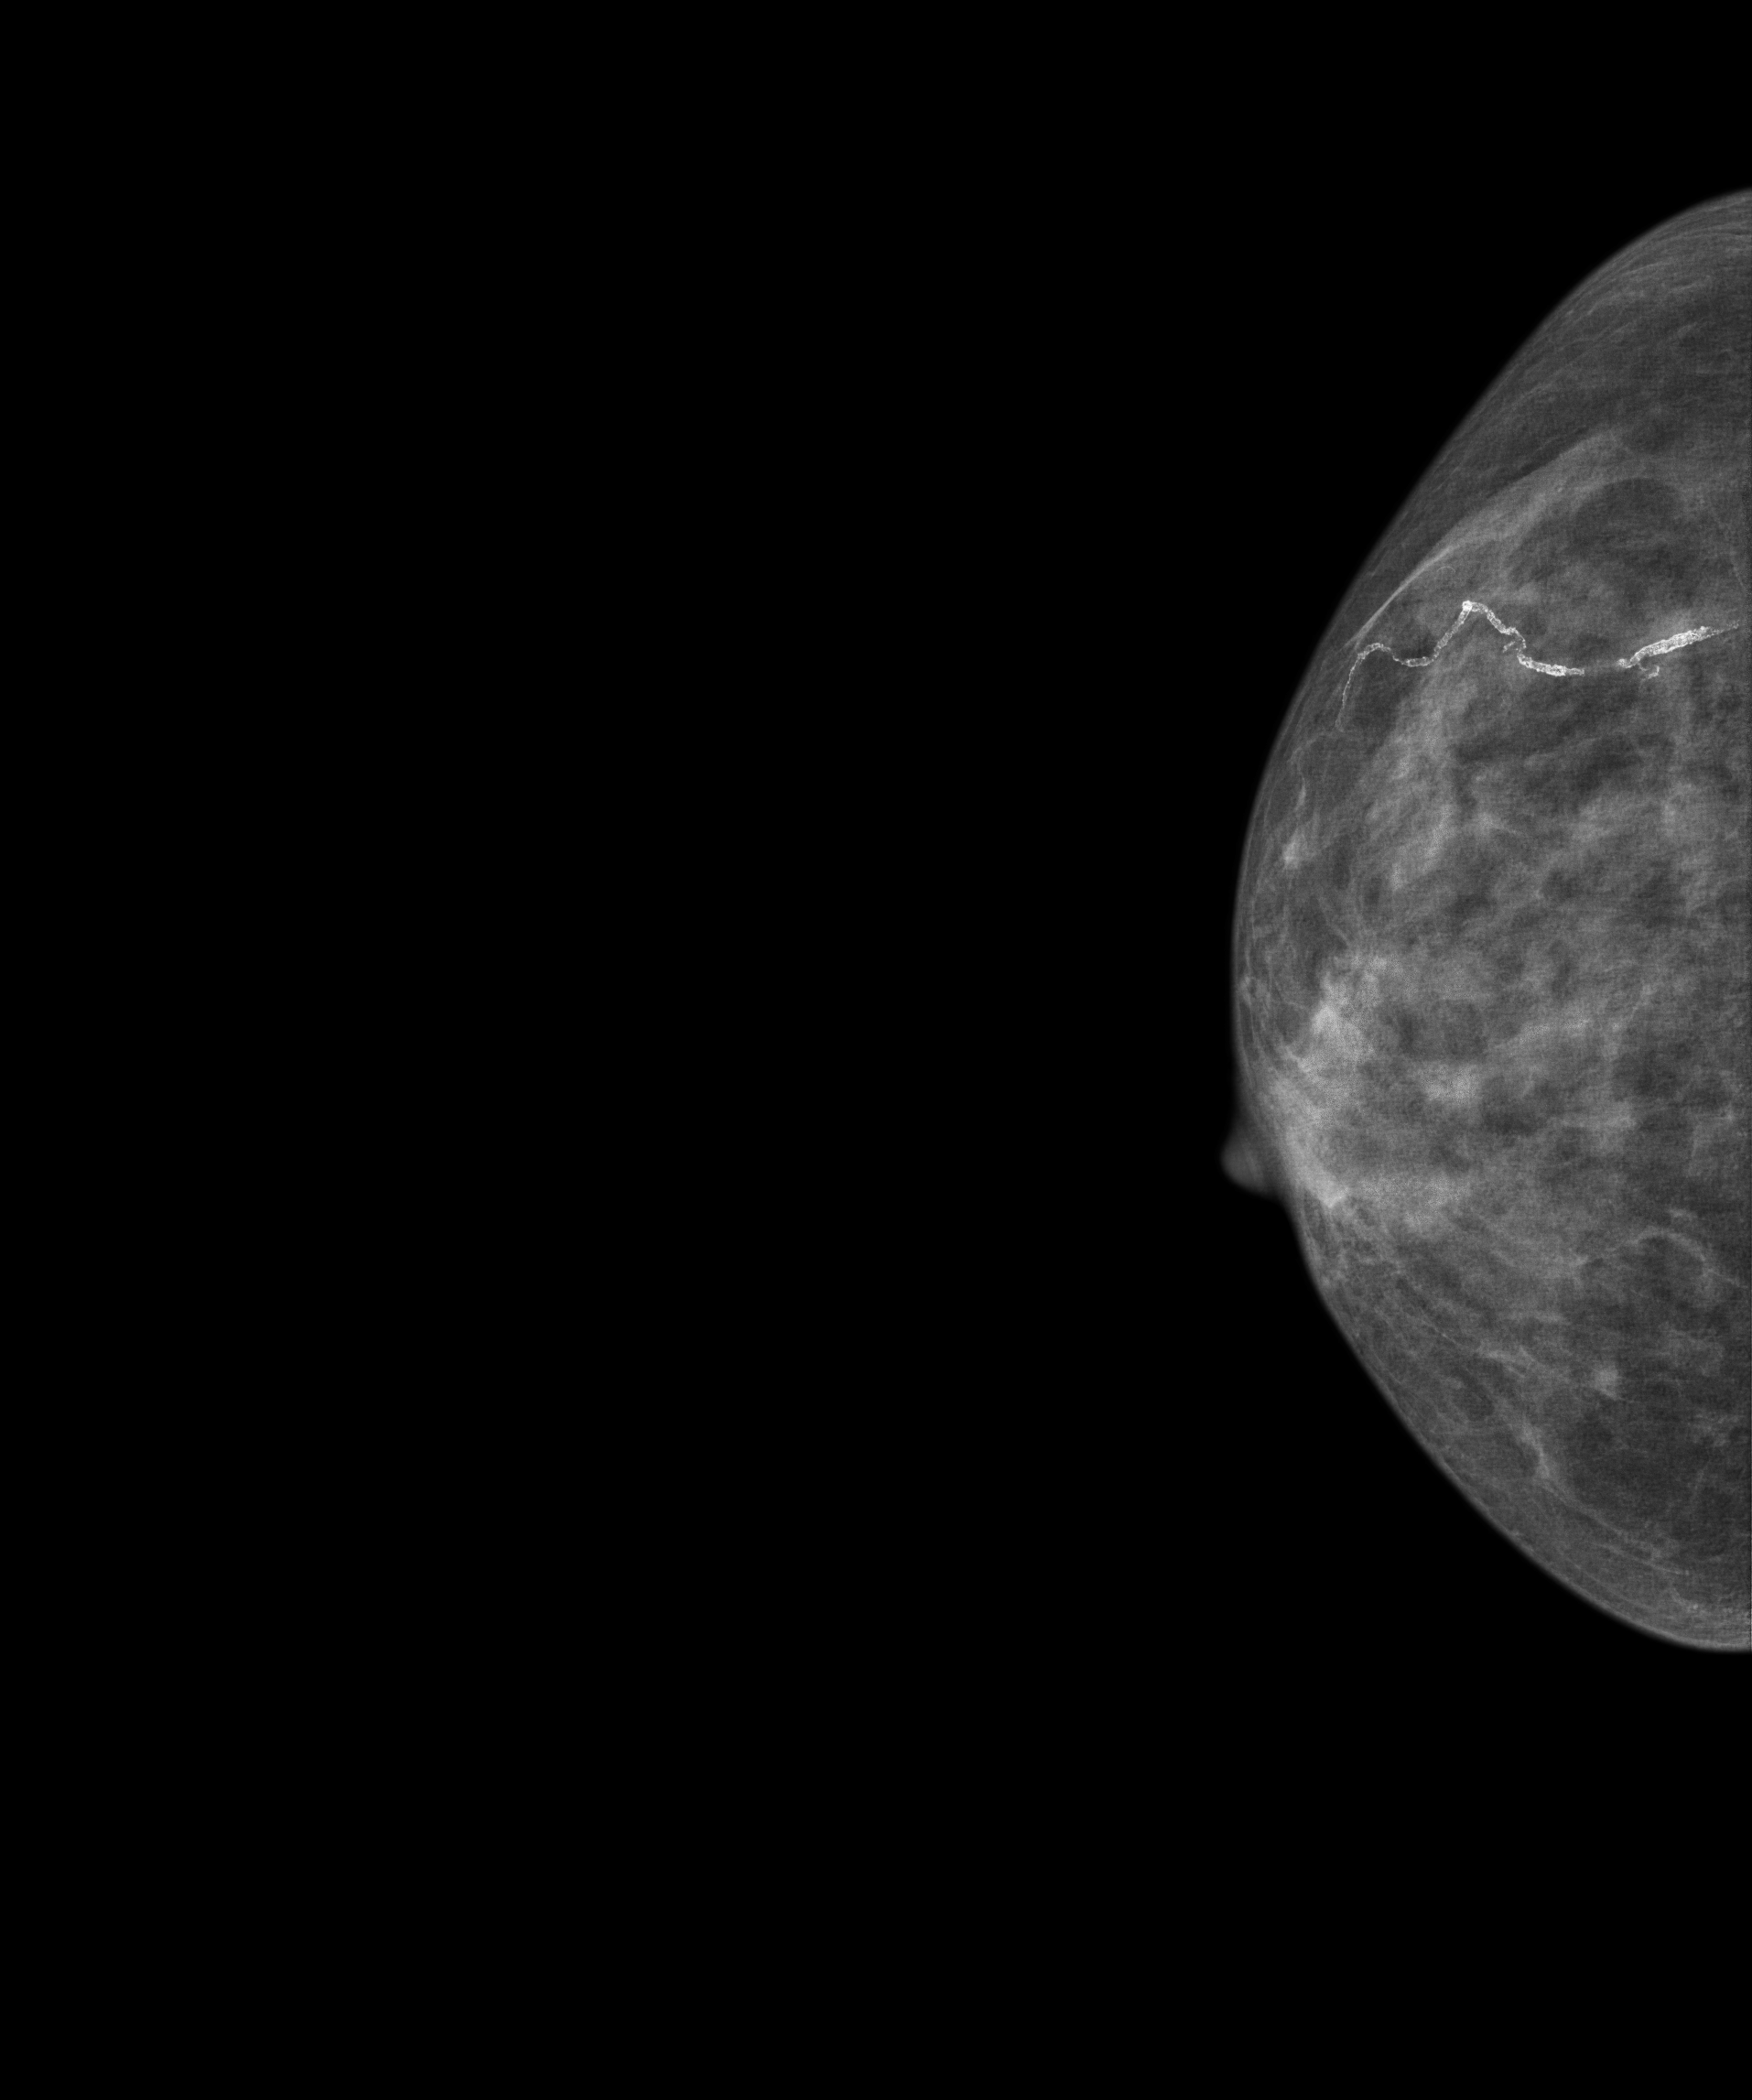
Right-breast mammogram, CC. 64-year-old patient.
Contralateral breast — no documented abnormality on this side.